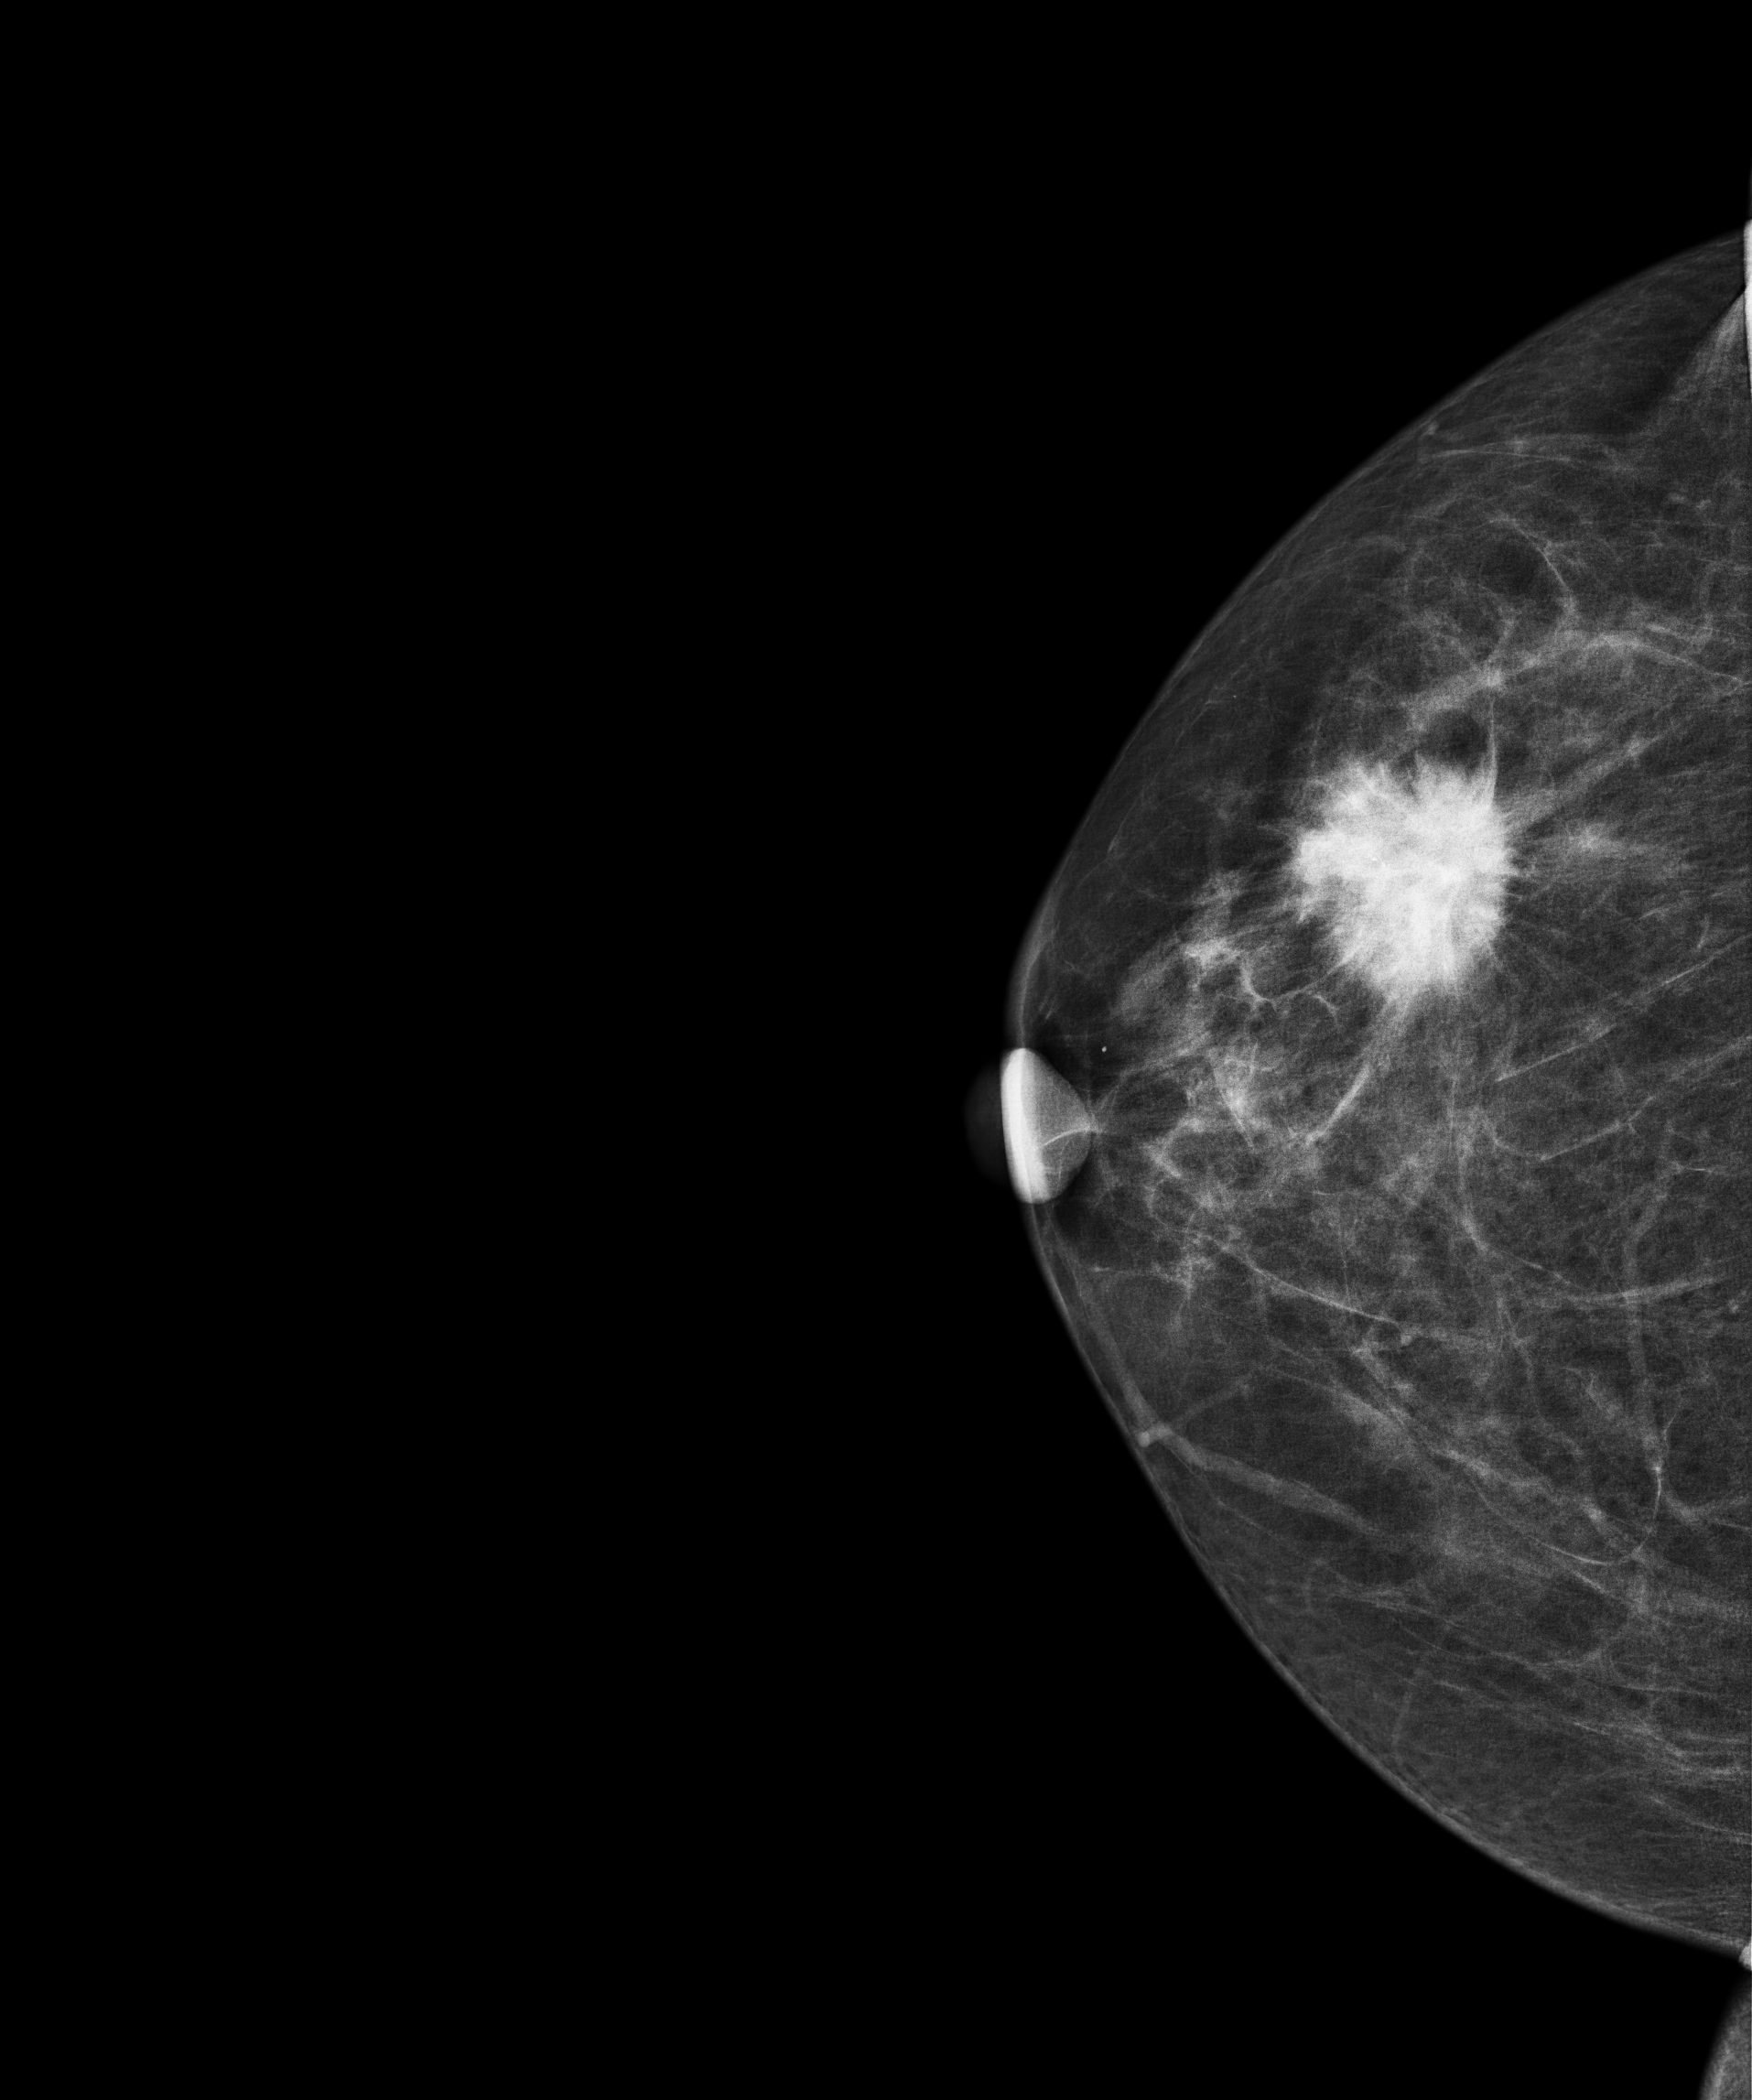
Digital mammography. Right breast, CC projection. Patient age 58.
This breast has a mass, biopsy-proven malignant.